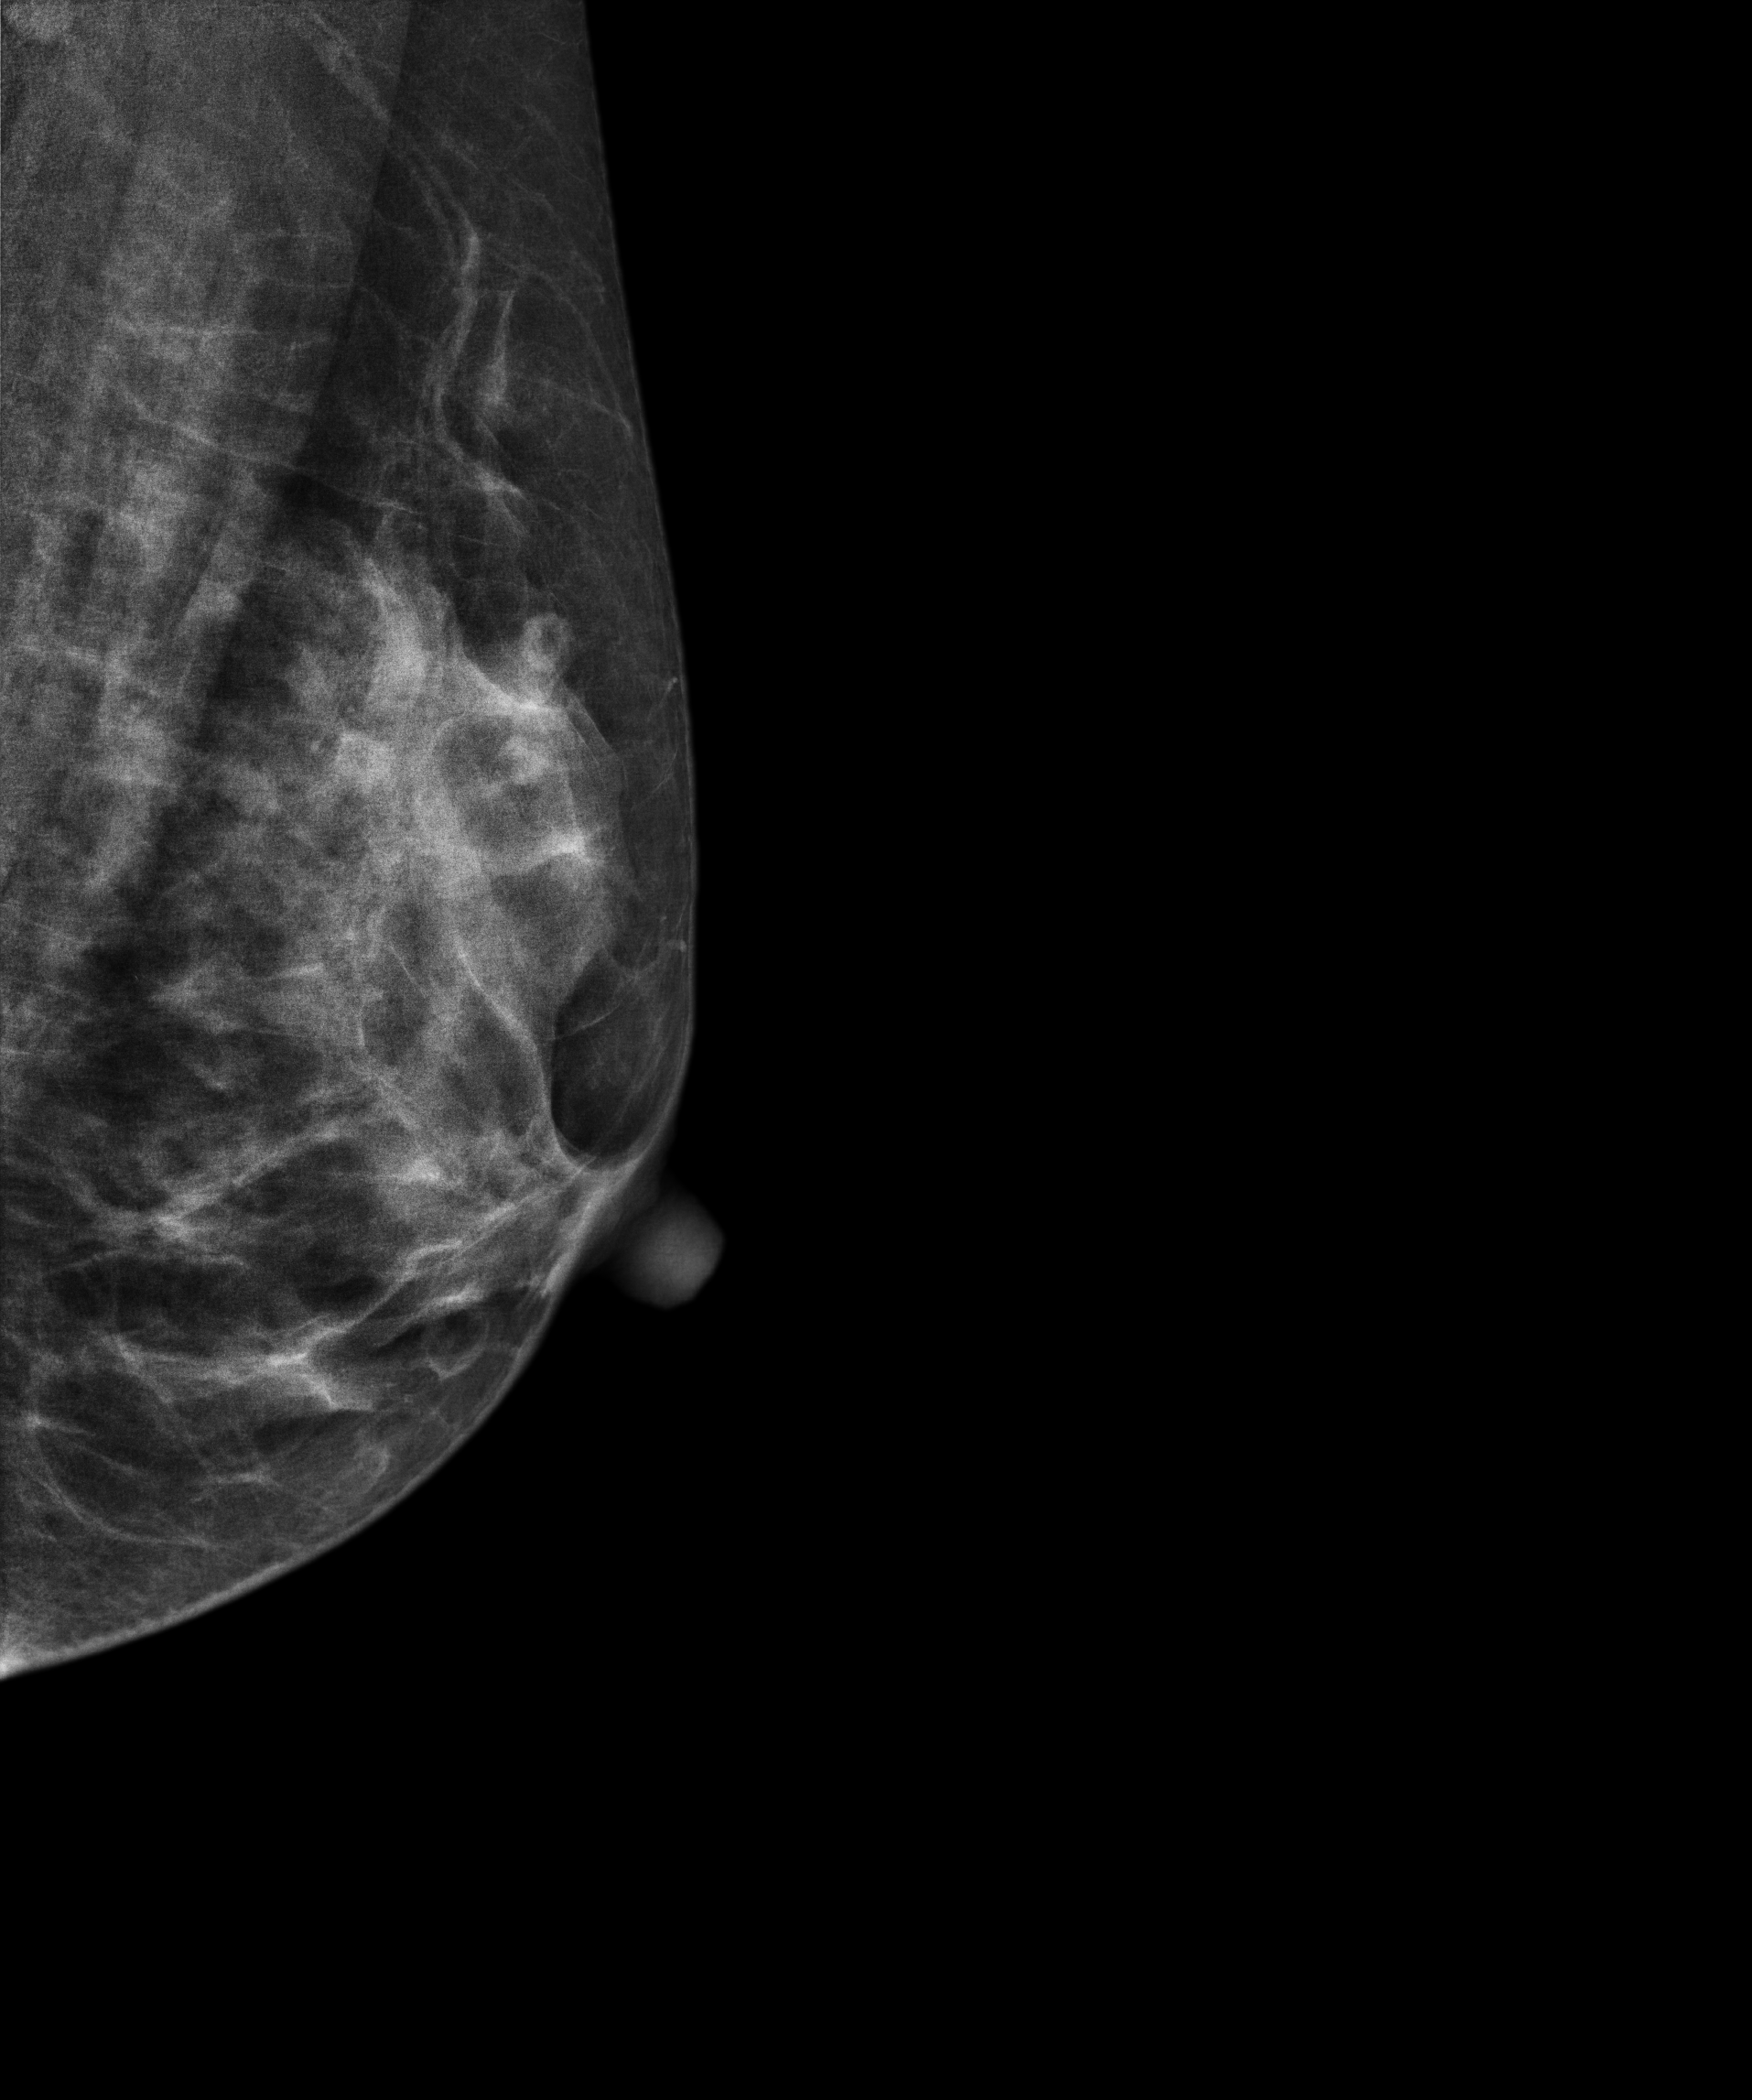
Mammogram, left breast, MLO view. 39 y/o patient.
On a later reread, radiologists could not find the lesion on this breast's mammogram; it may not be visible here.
This breast has a mass, histologically confirmed benign.